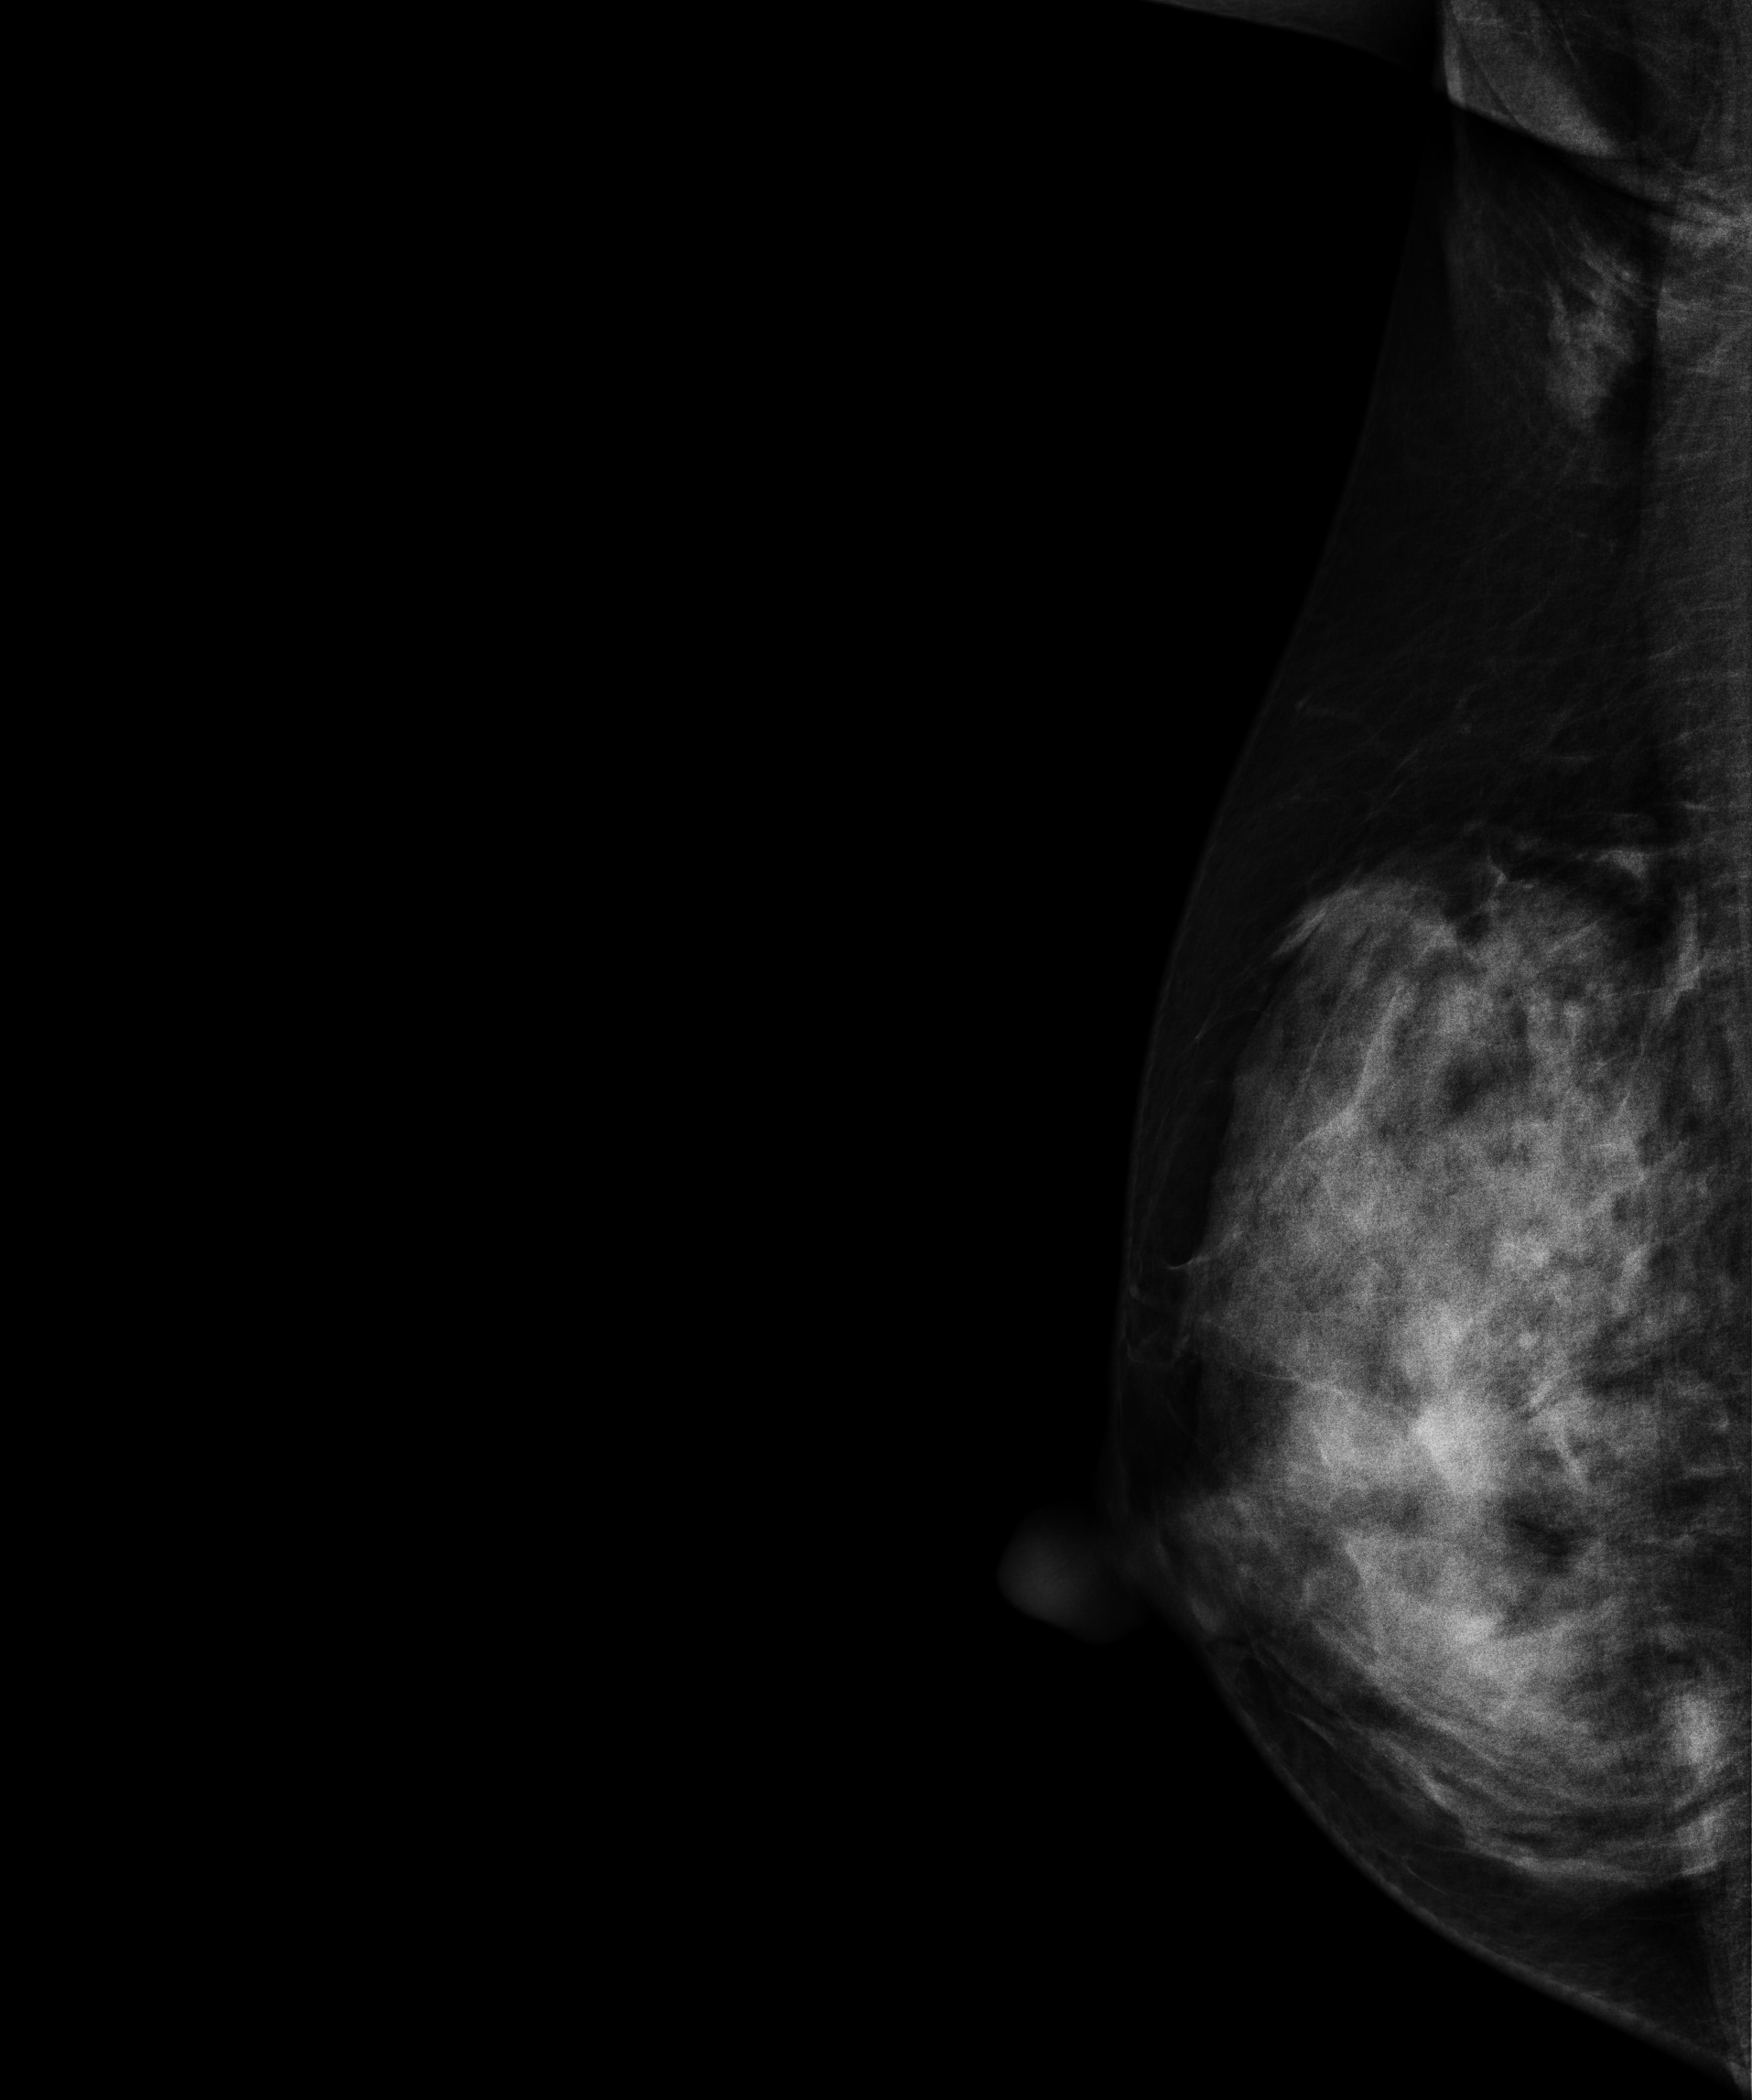
Mammogram — right MLO. Patient age 48.
This breast has a mass, pathology-confirmed malignant. Molecular subtype: luminal A.